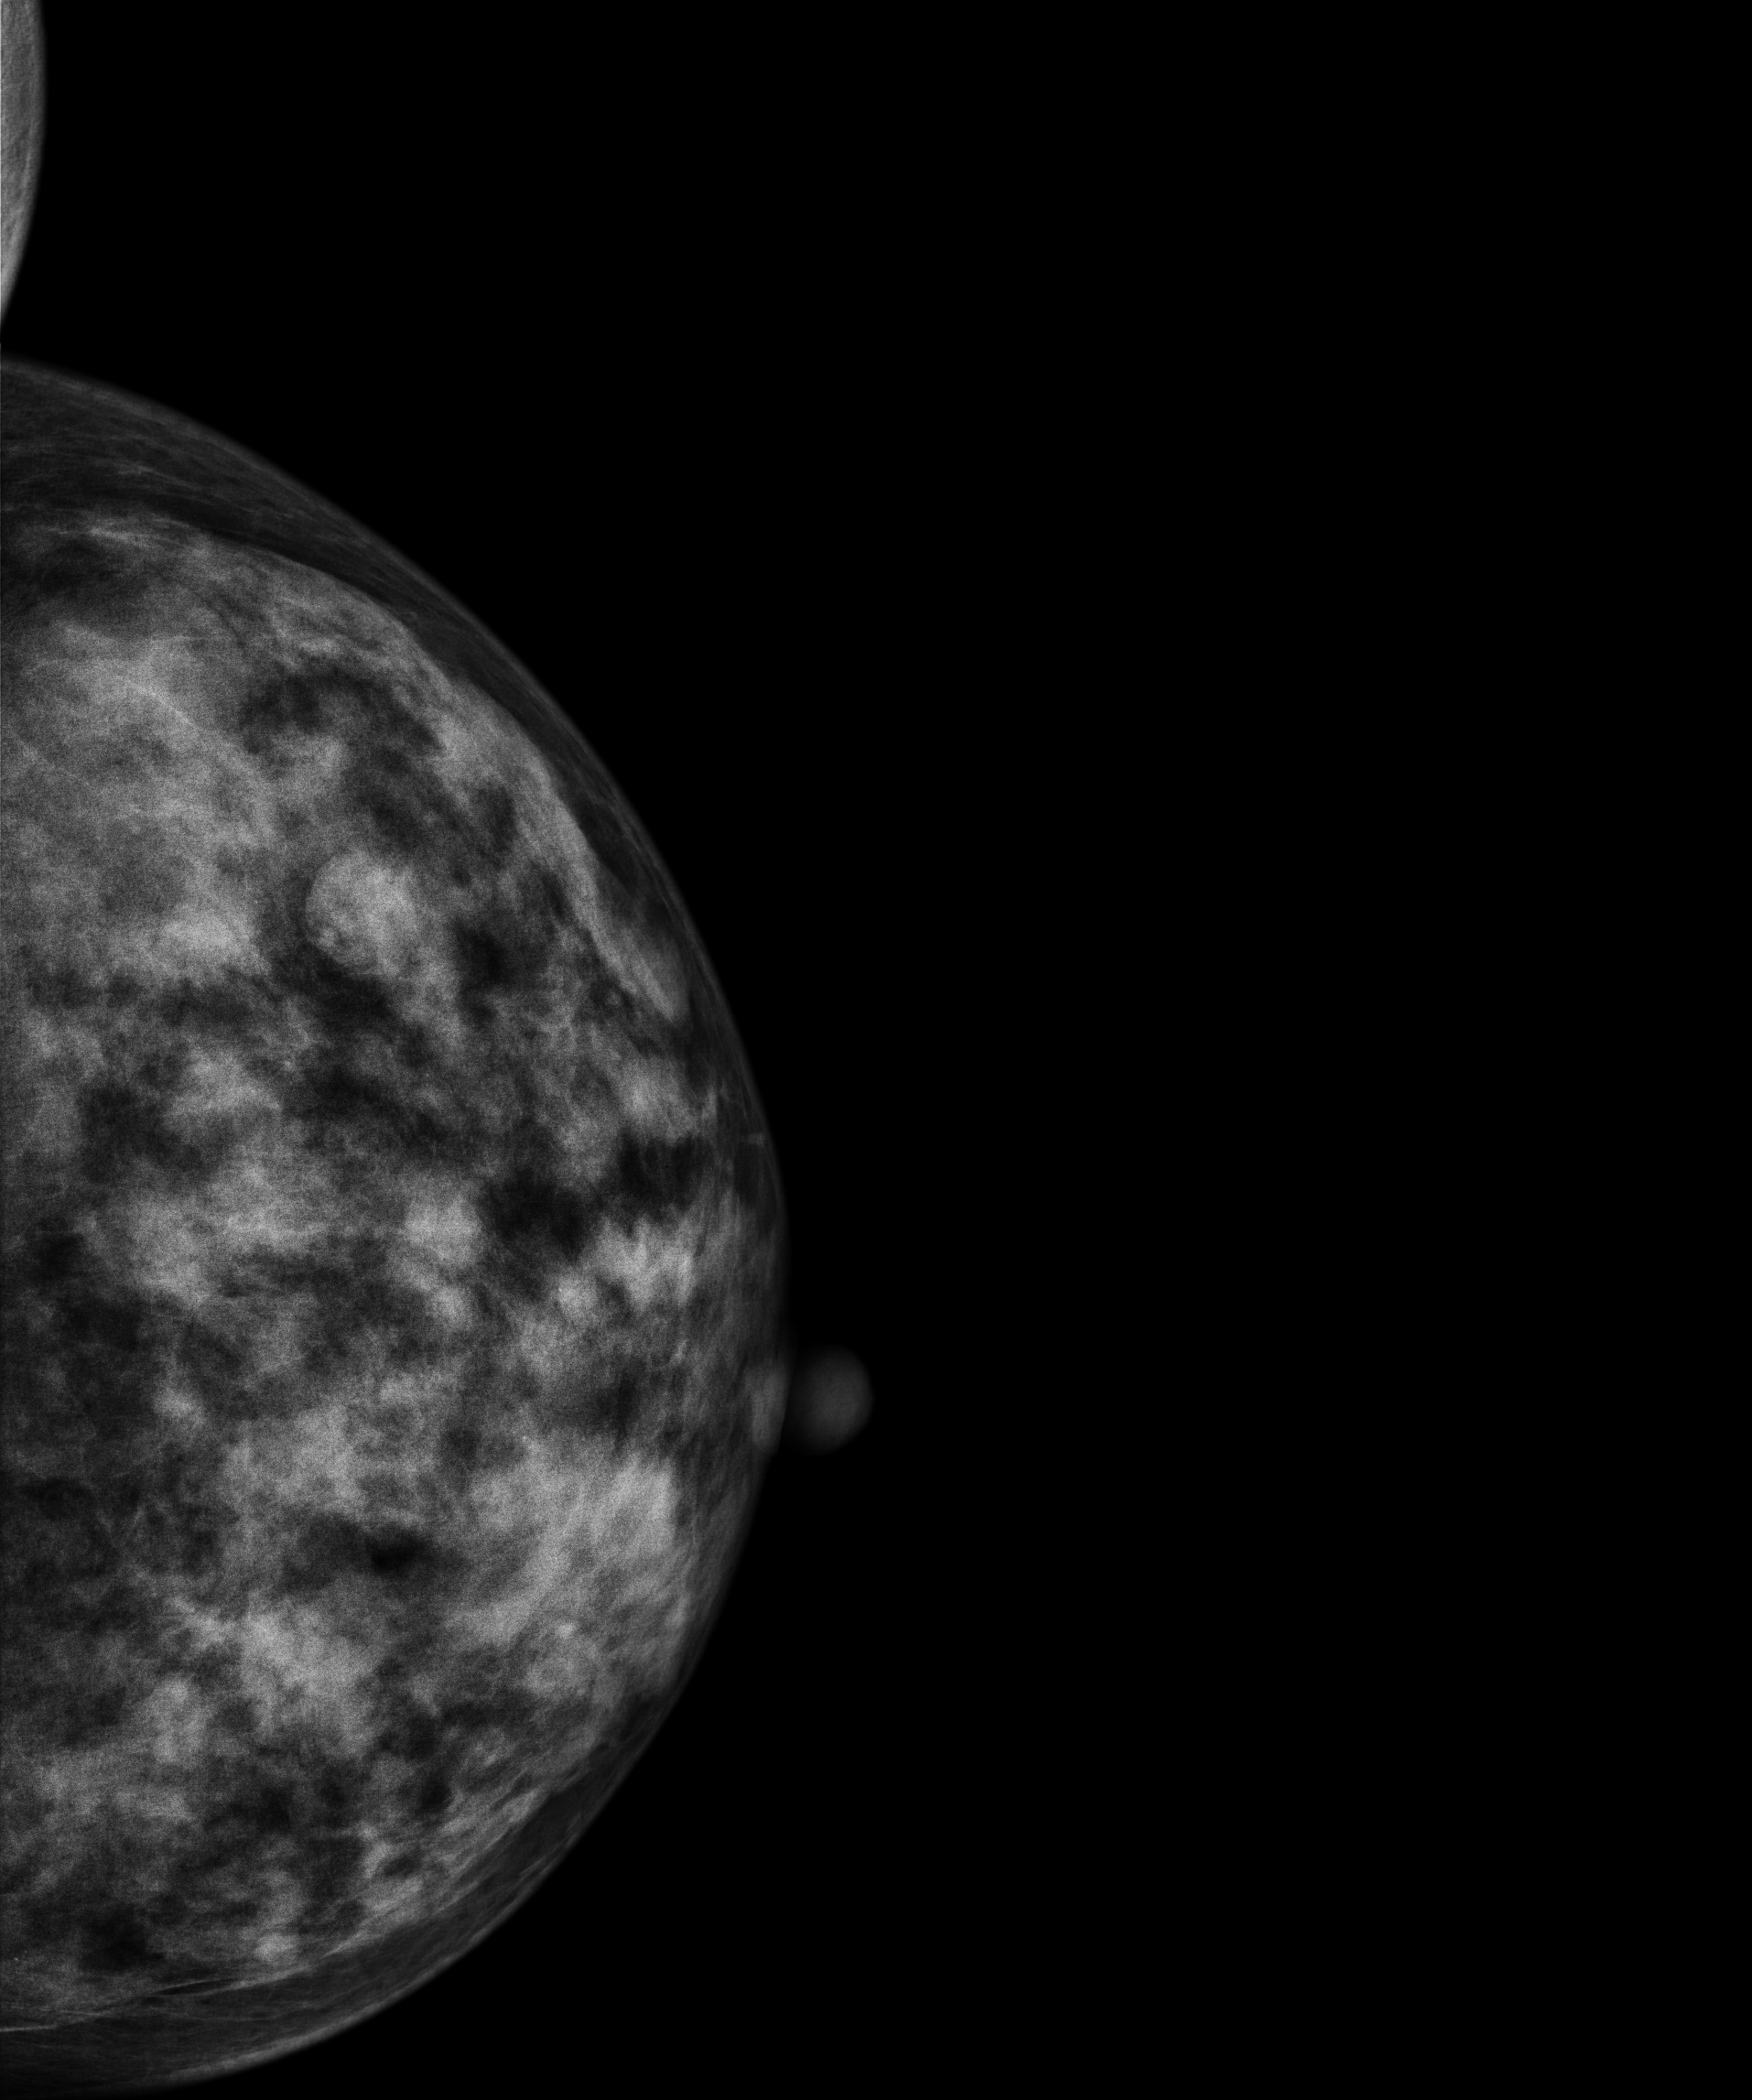
Digital mammography. Left breast, CC projection. 46-year-old patient.
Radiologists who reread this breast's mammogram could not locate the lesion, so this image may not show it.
This breast has a mass and calcifications, biopsy-proven benign.